Mammogram — right medio-lateral oblique. 47 y/o patient.
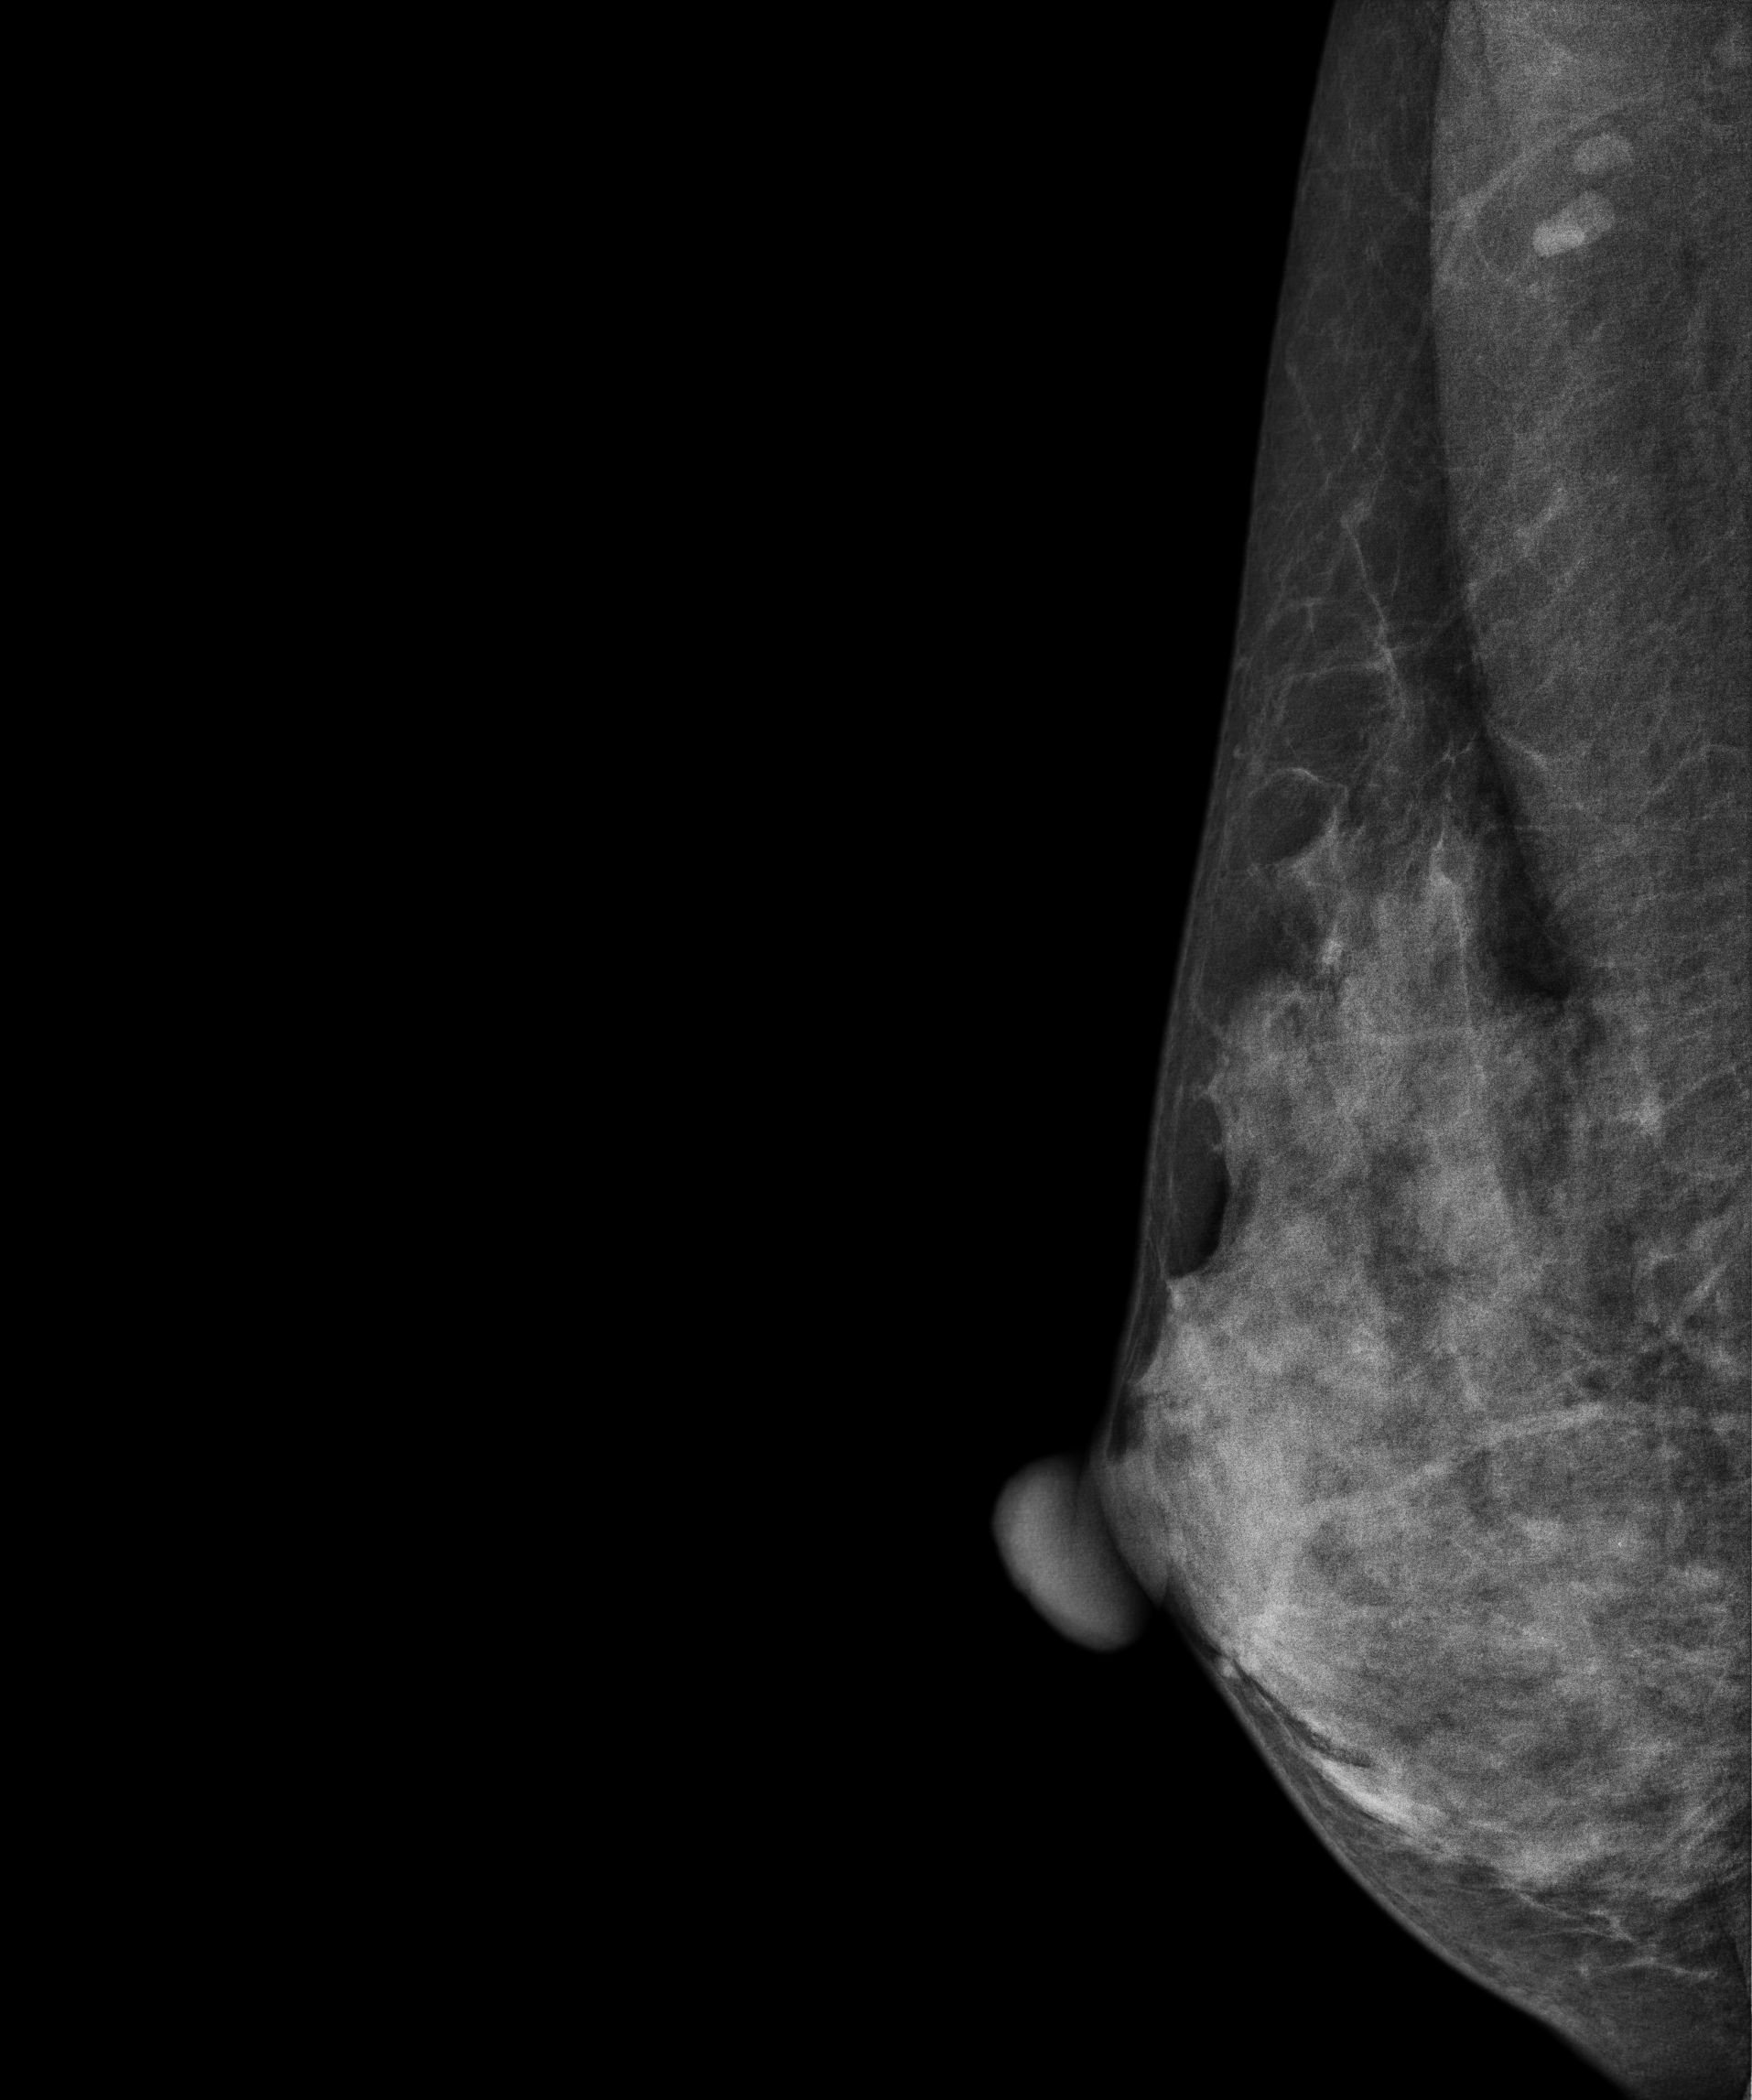
Contralateral breast — no documented abnormality on this side.